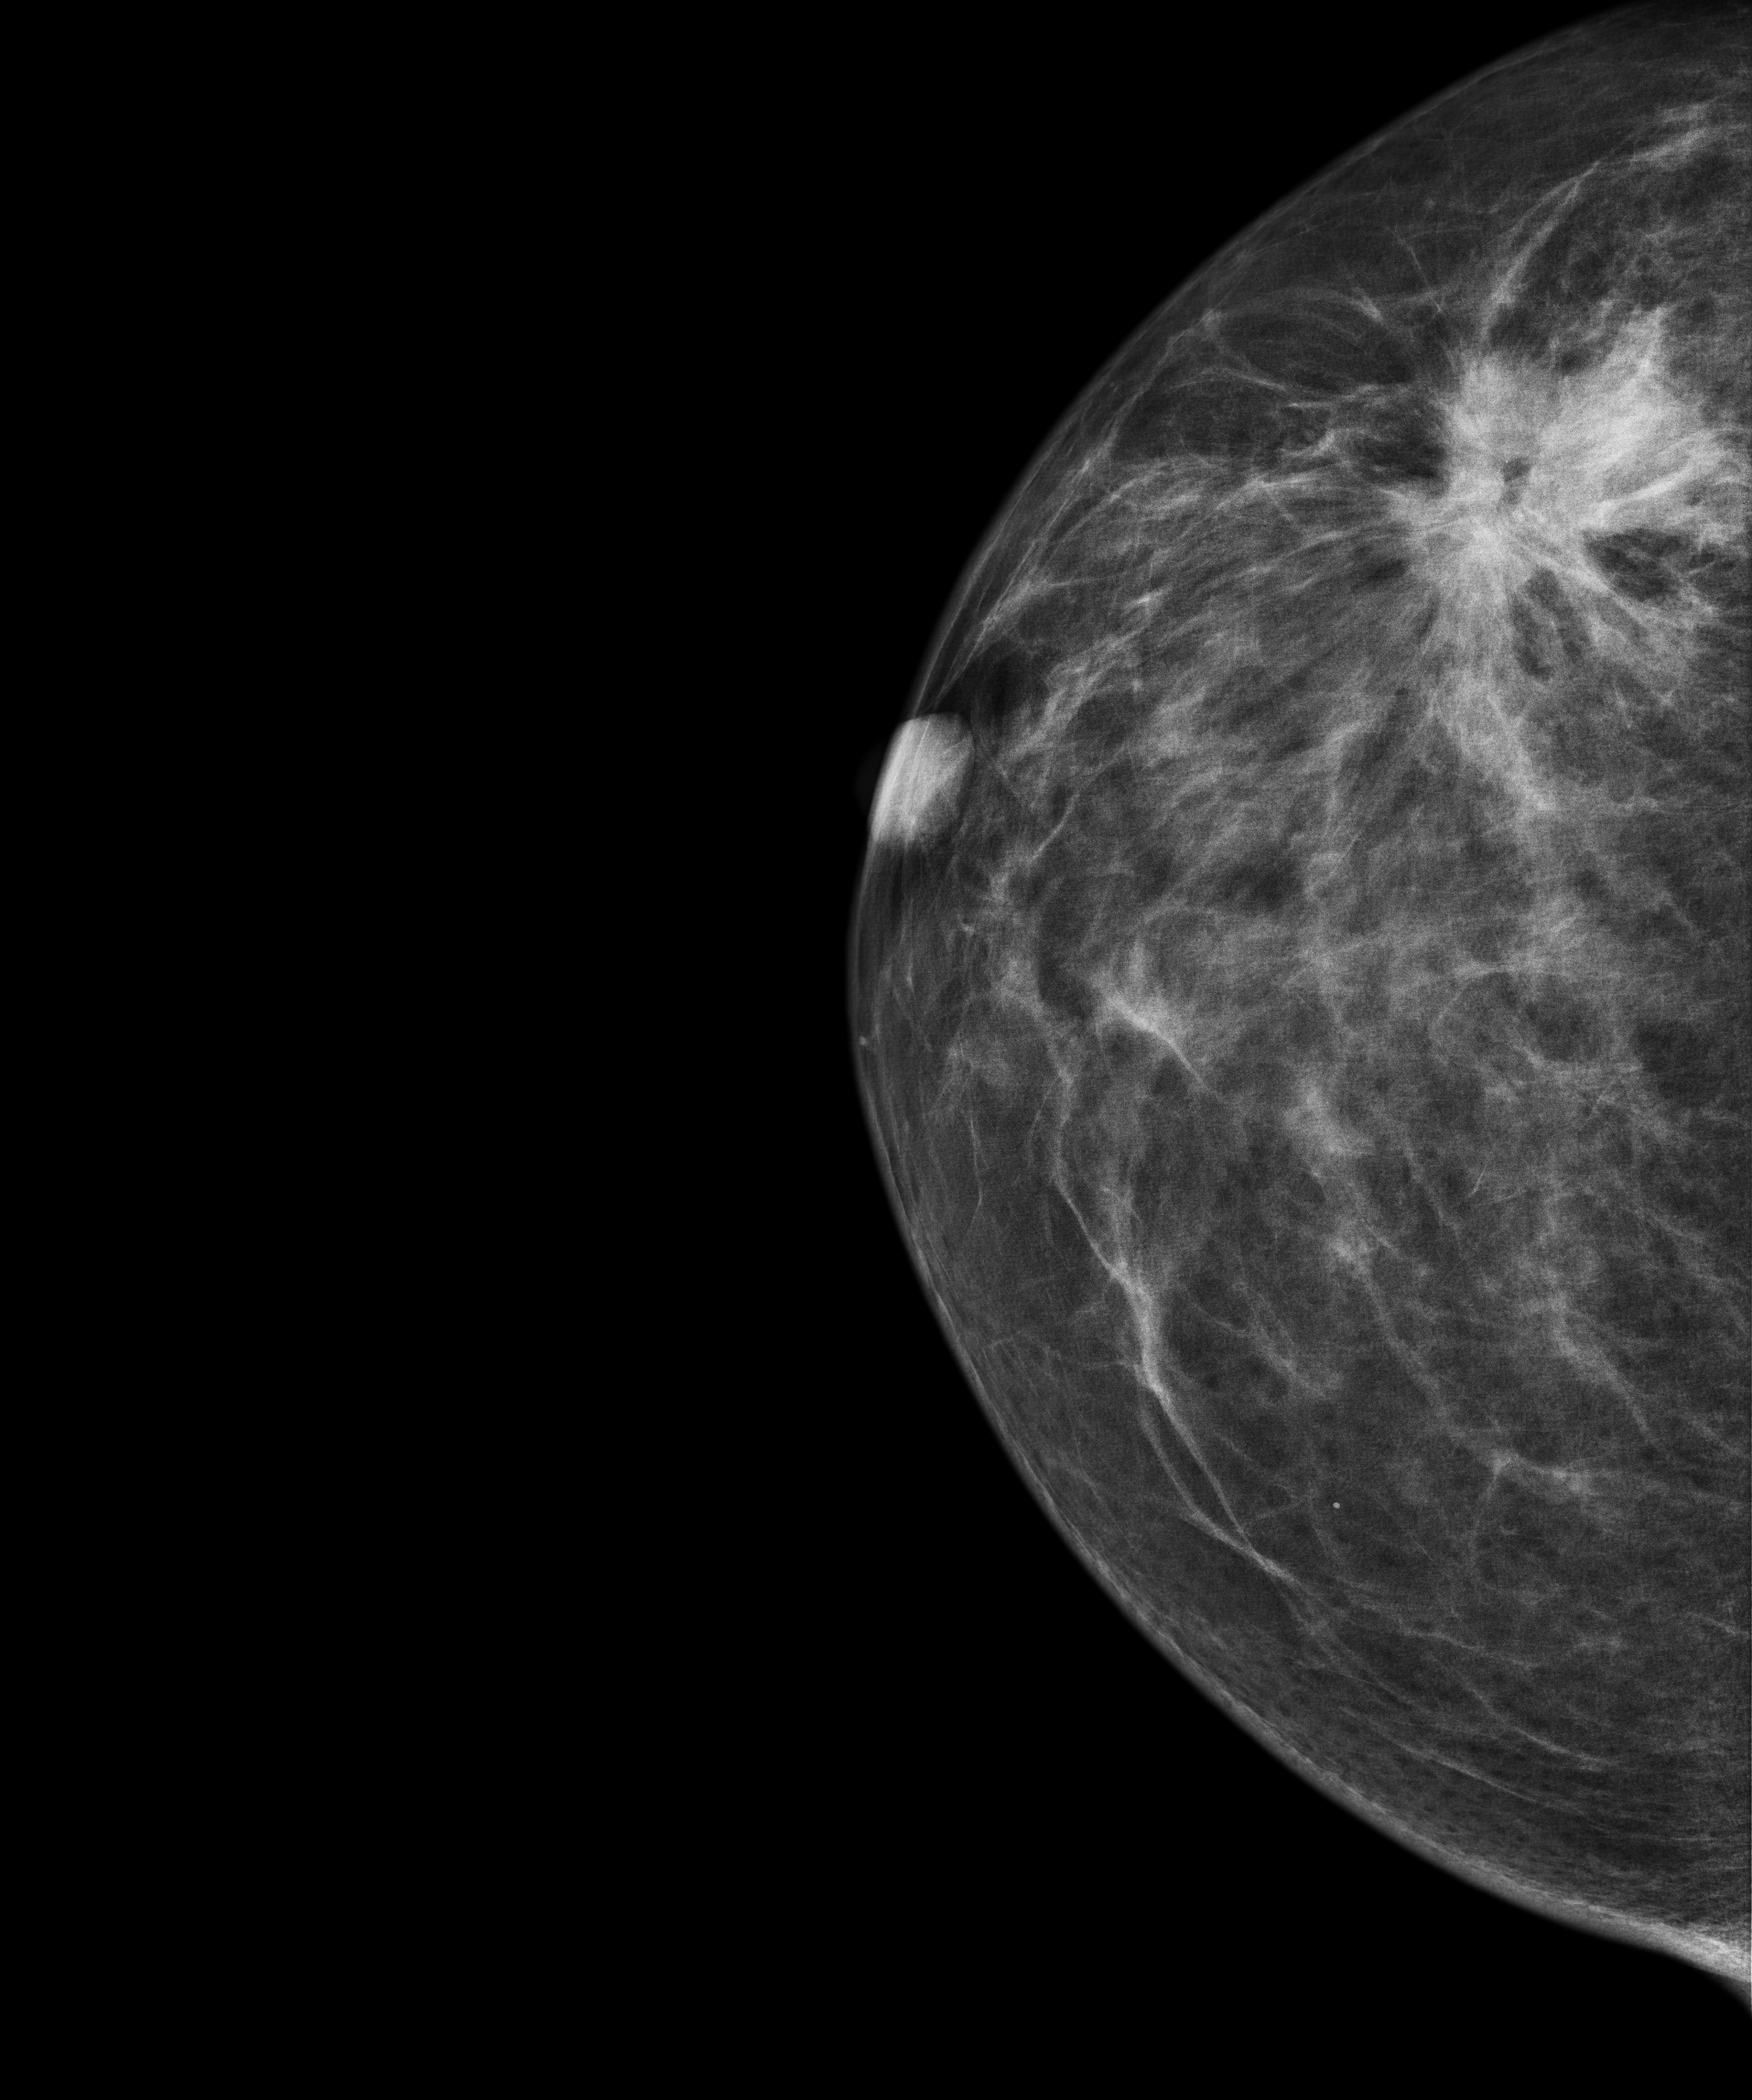
Digital mammography. Right breast, cranio-caudal projection. 51-year-old patient.
This breast has a mass, biopsy-proven malignant. Molecular subtype: luminal A.